Mammogram — right CC. 52-year-old patient.
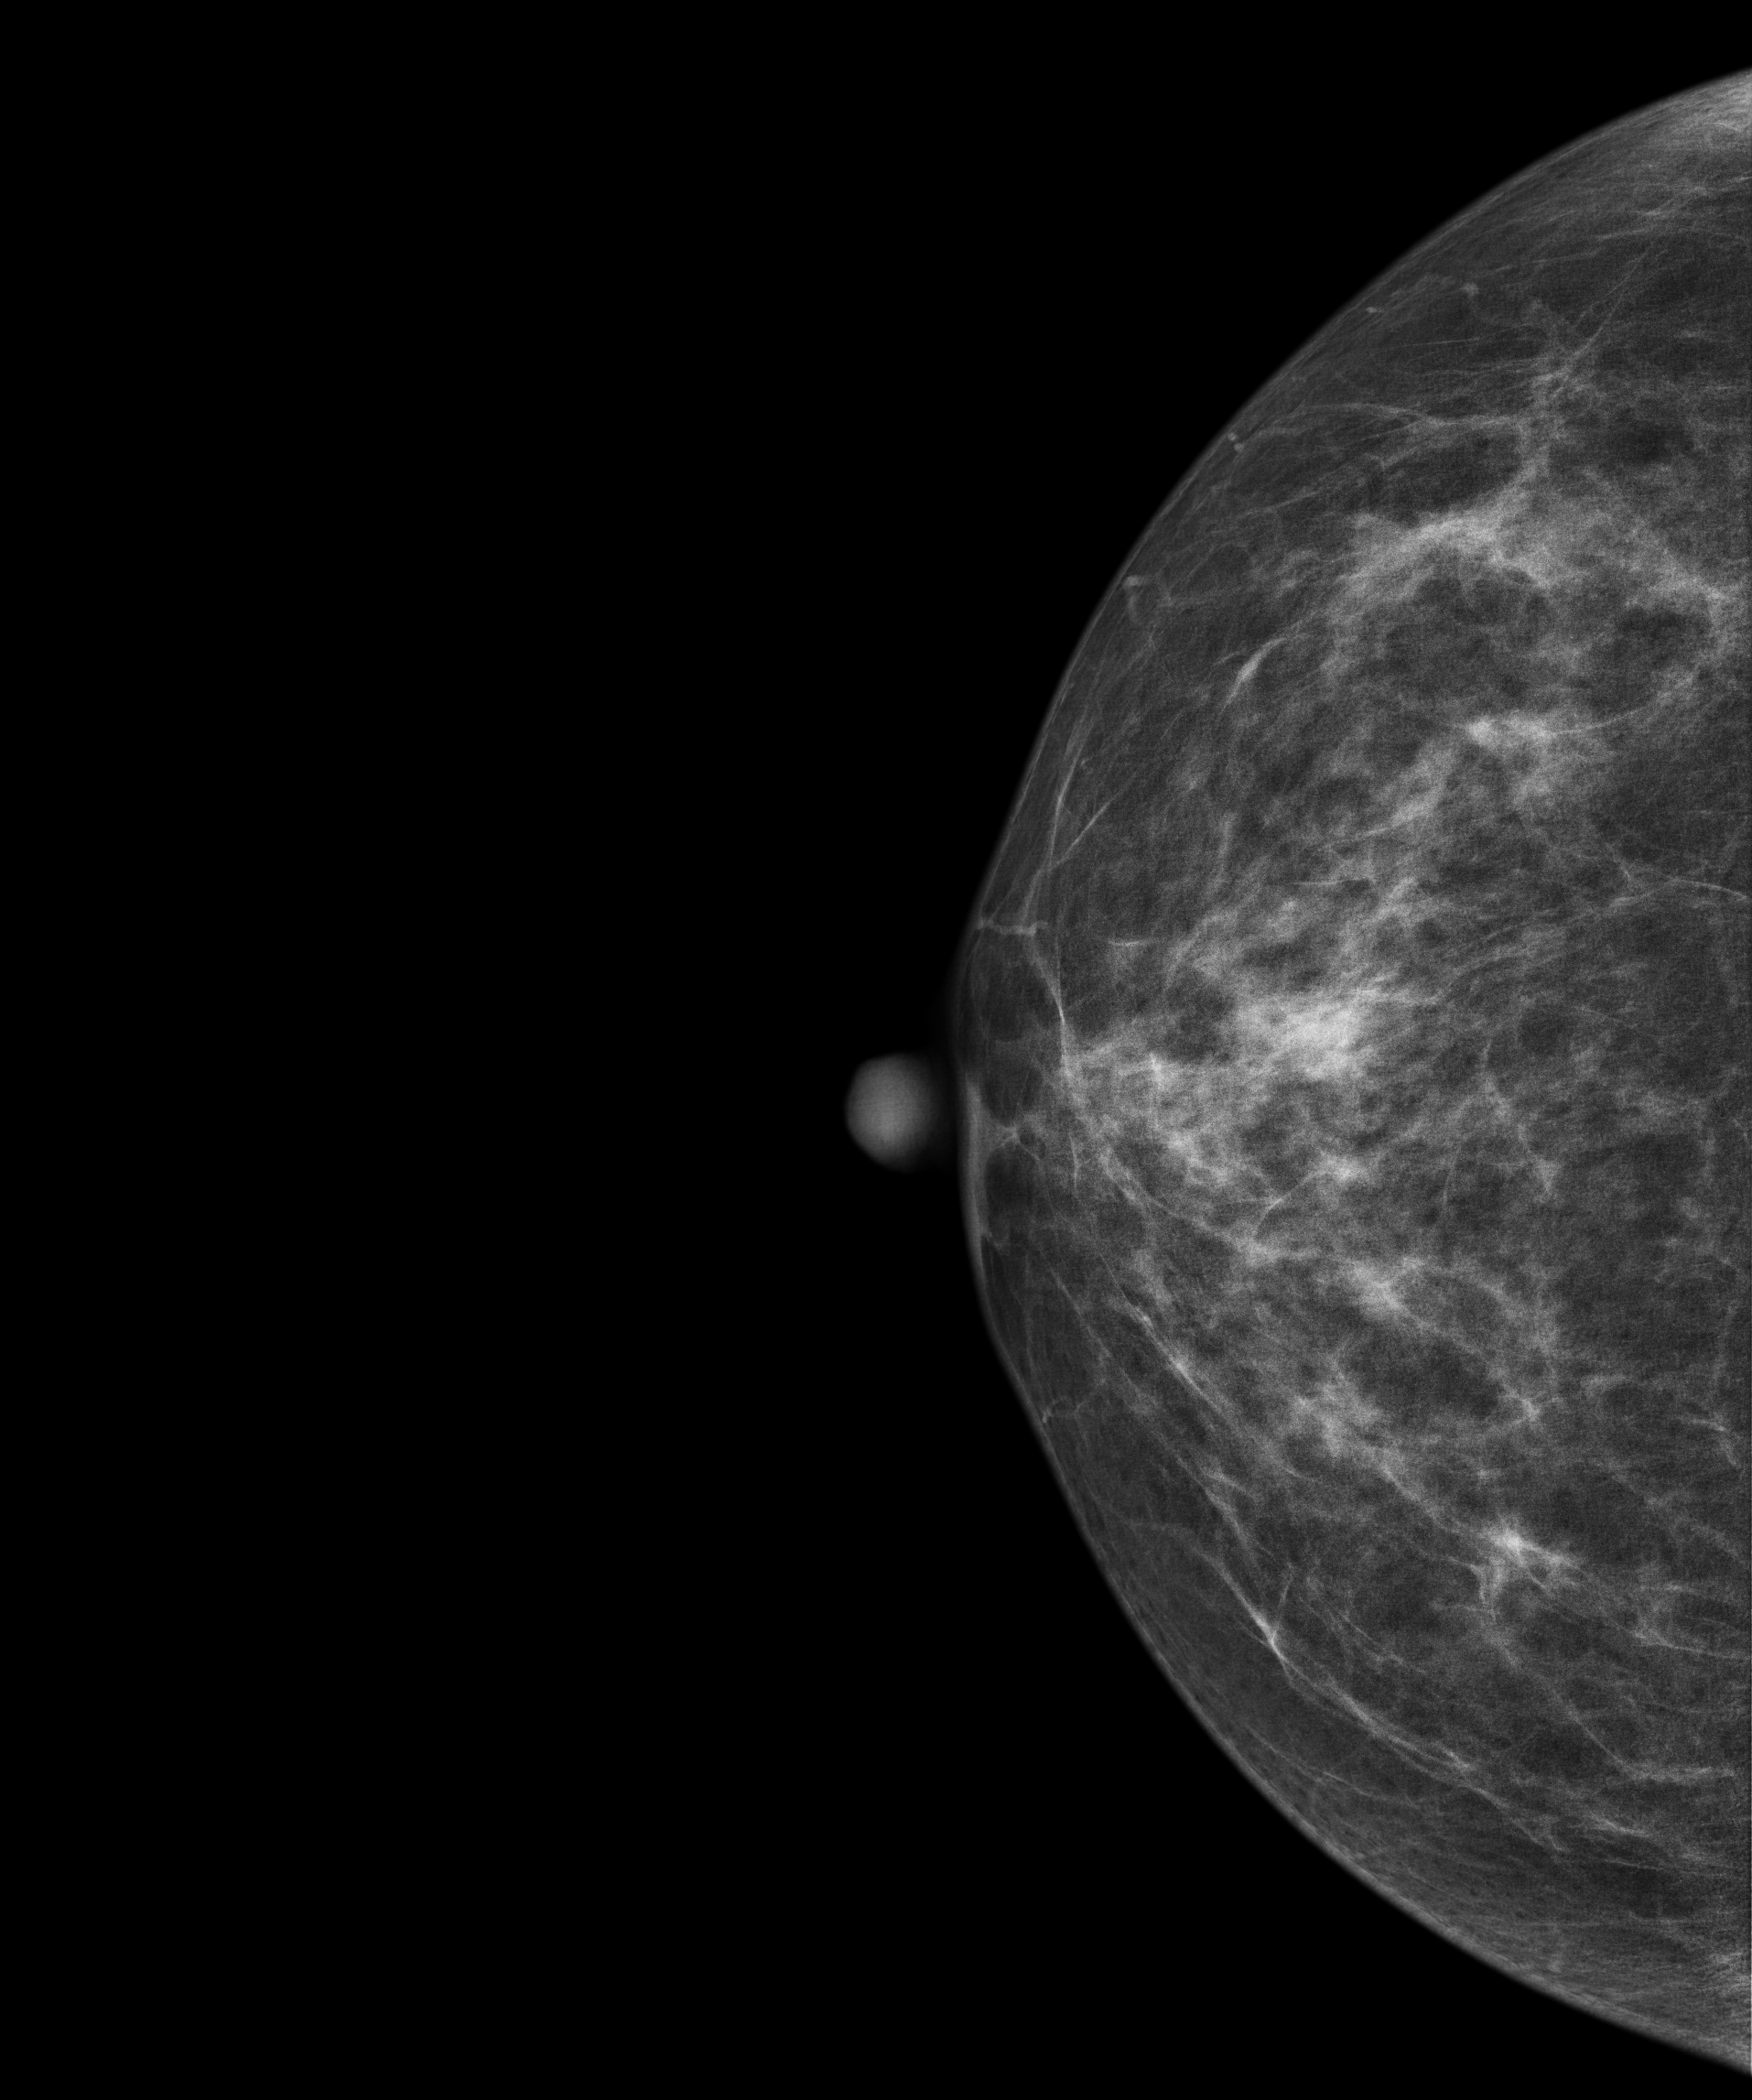
Contralateral breast — no documented abnormality on this side.